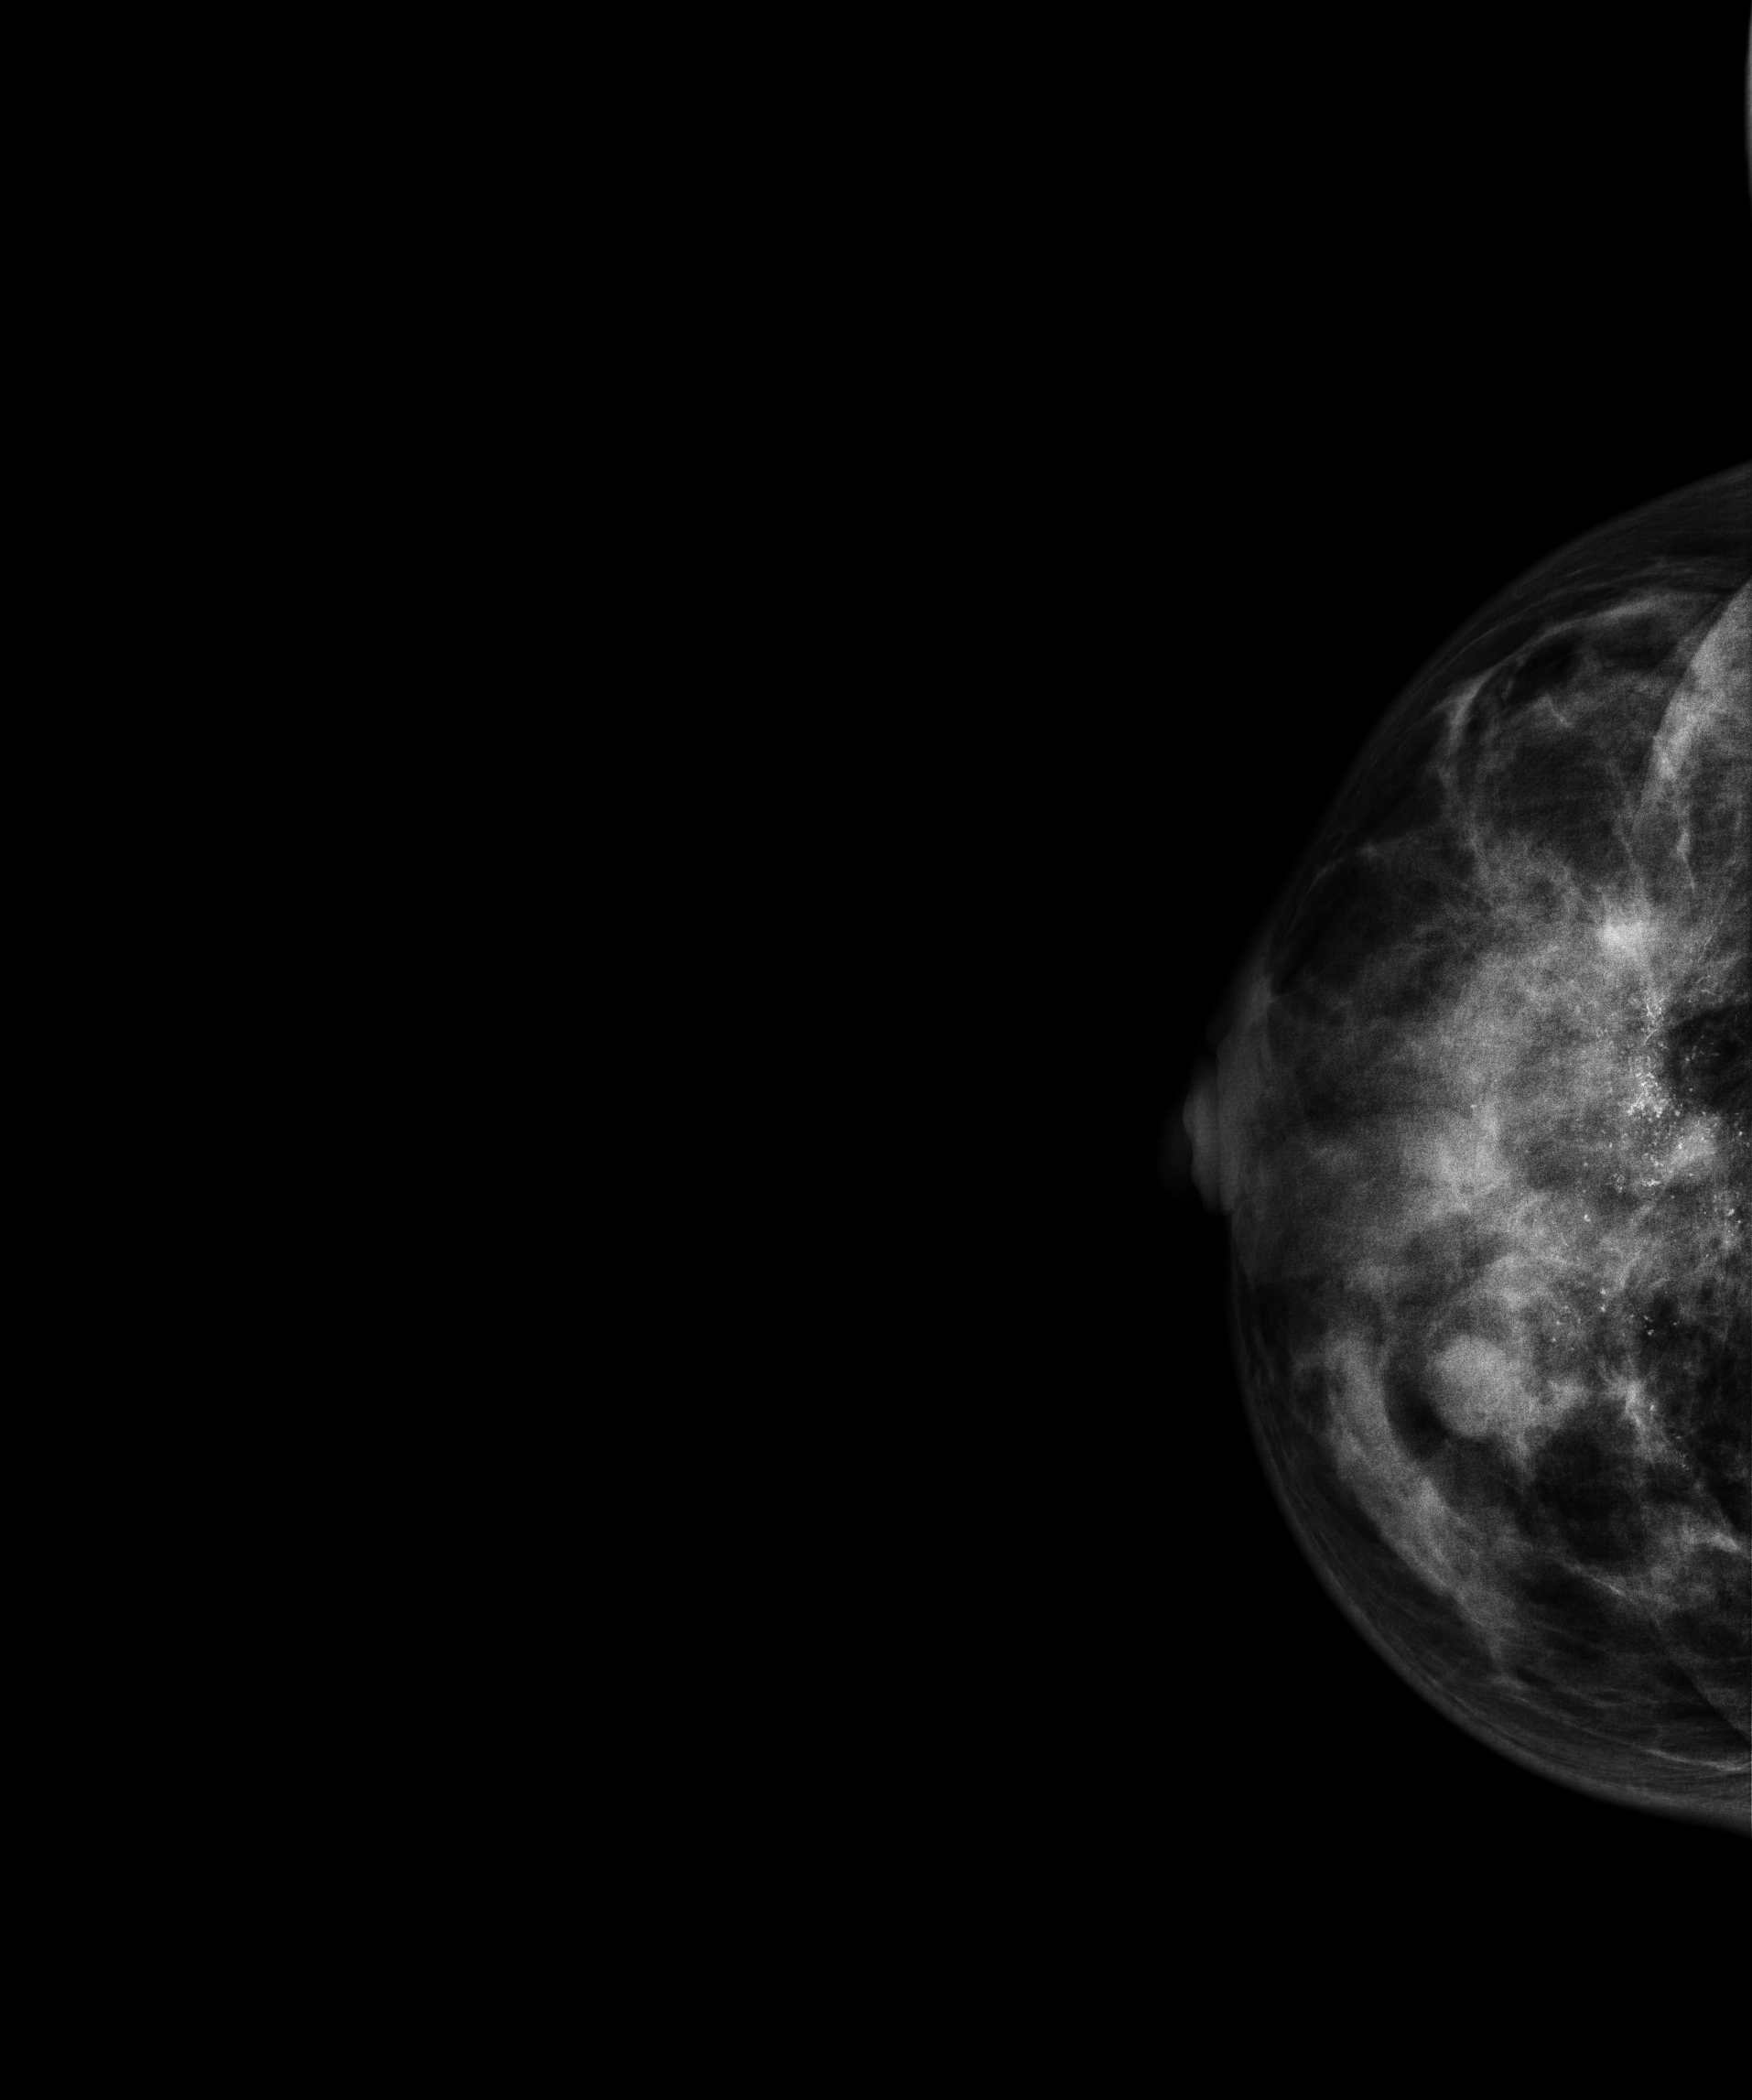
Cranio-caudal mammogram of the right breast. 41 y/o patient.
This breast has calcifications, biopsy-proven malignant. Molecular subtype: luminal A.